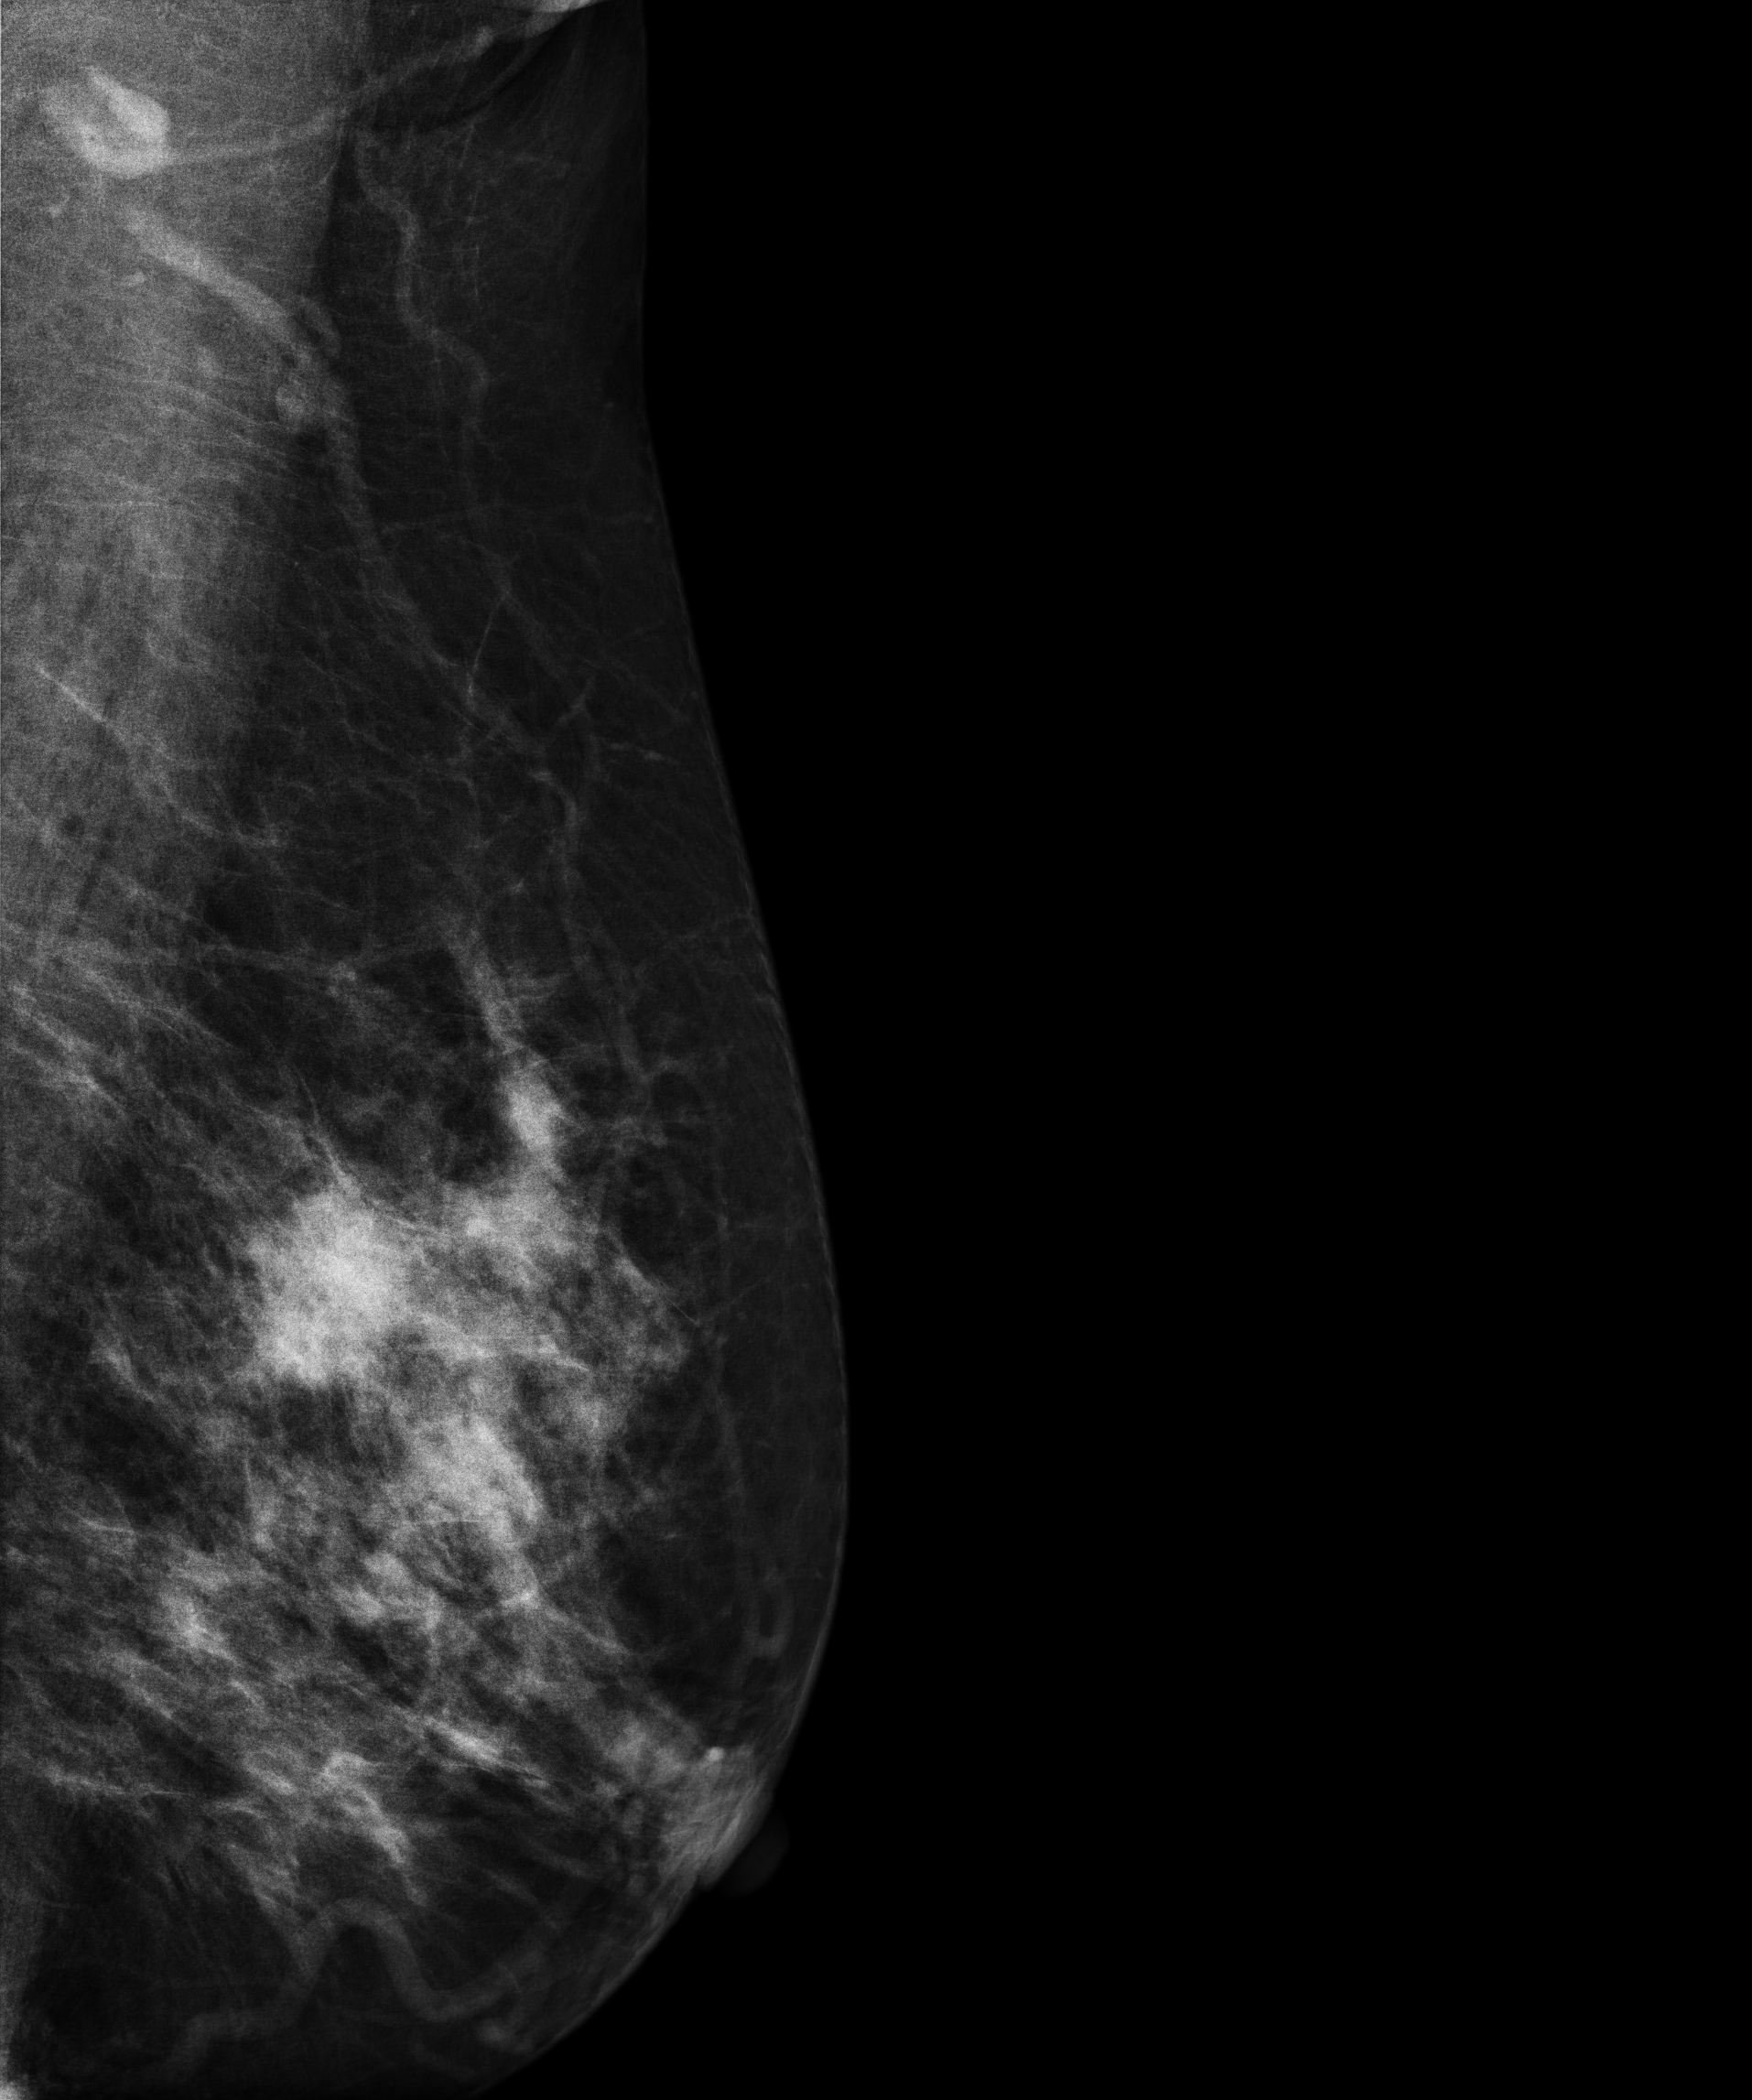
Digital mammography. Left breast, medio-lateral oblique projection. Patient age 65.
This breast has a mass, pathology-confirmed malignant. Molecular subtype: luminal A.